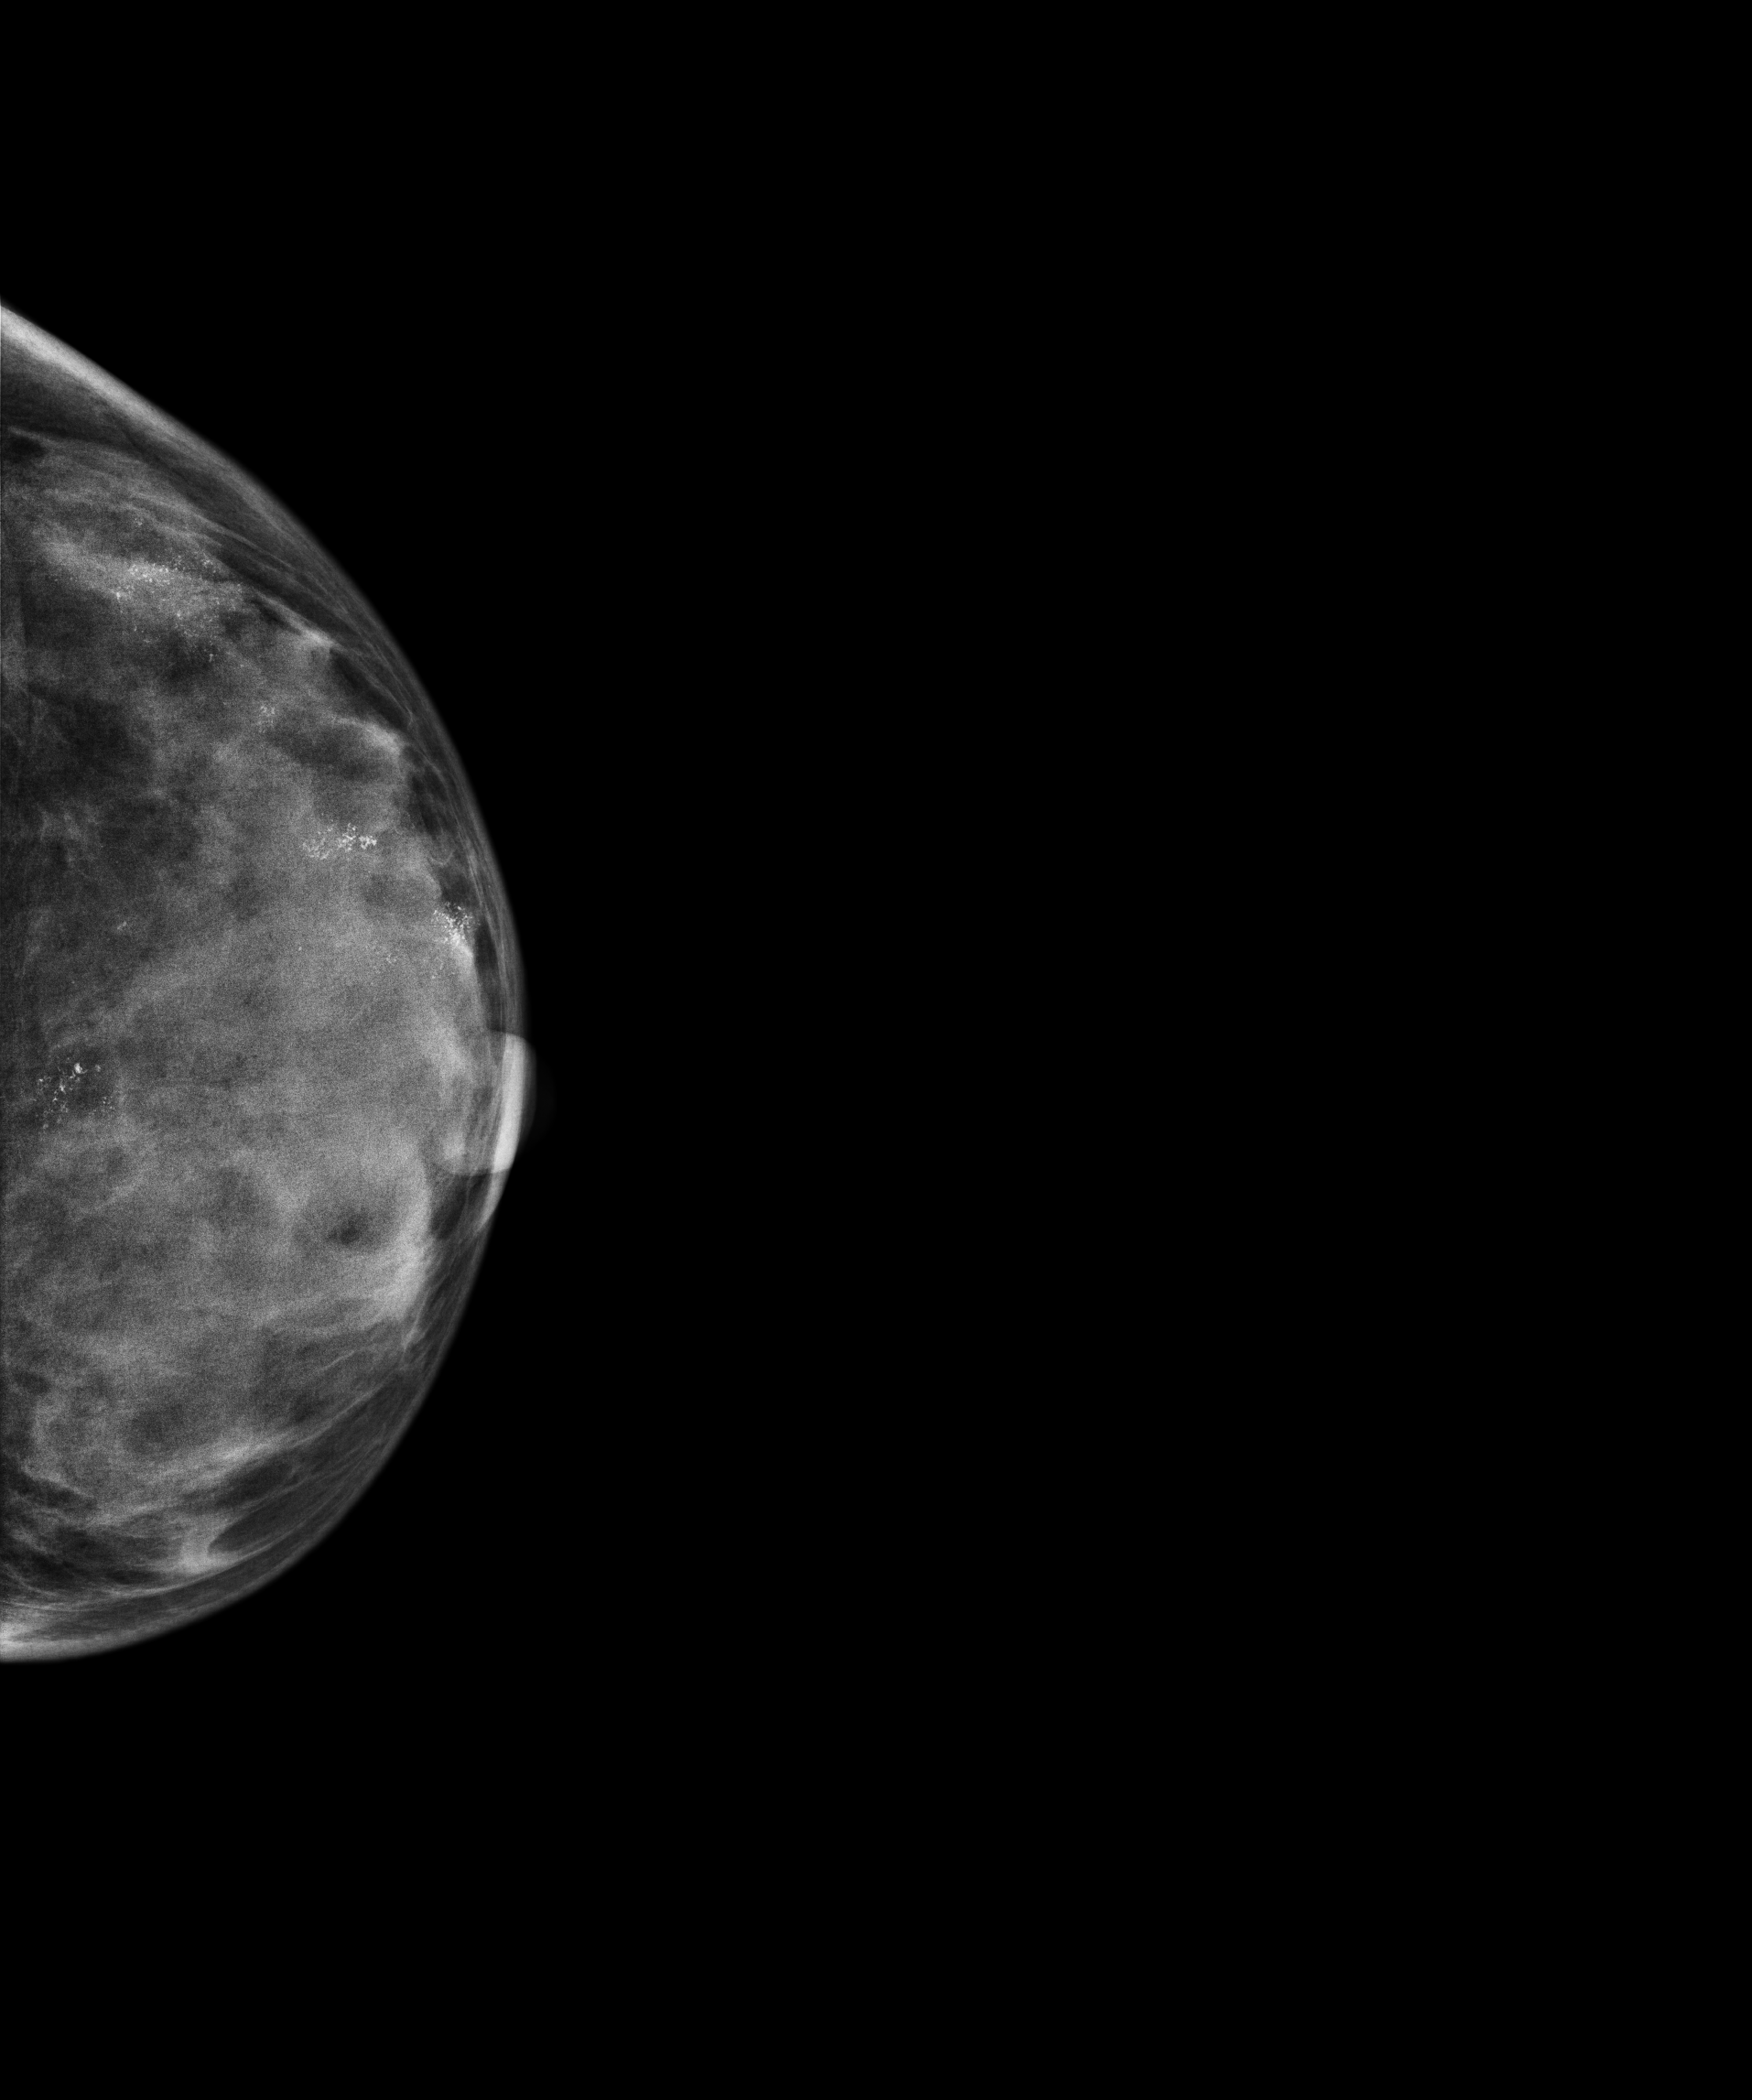
Left-breast mammogram, cranio-caudal. Patient age 41.
This breast has calcifications, biopsy-proven benign.